Left-breast mammogram, CC. 39-year-old patient.
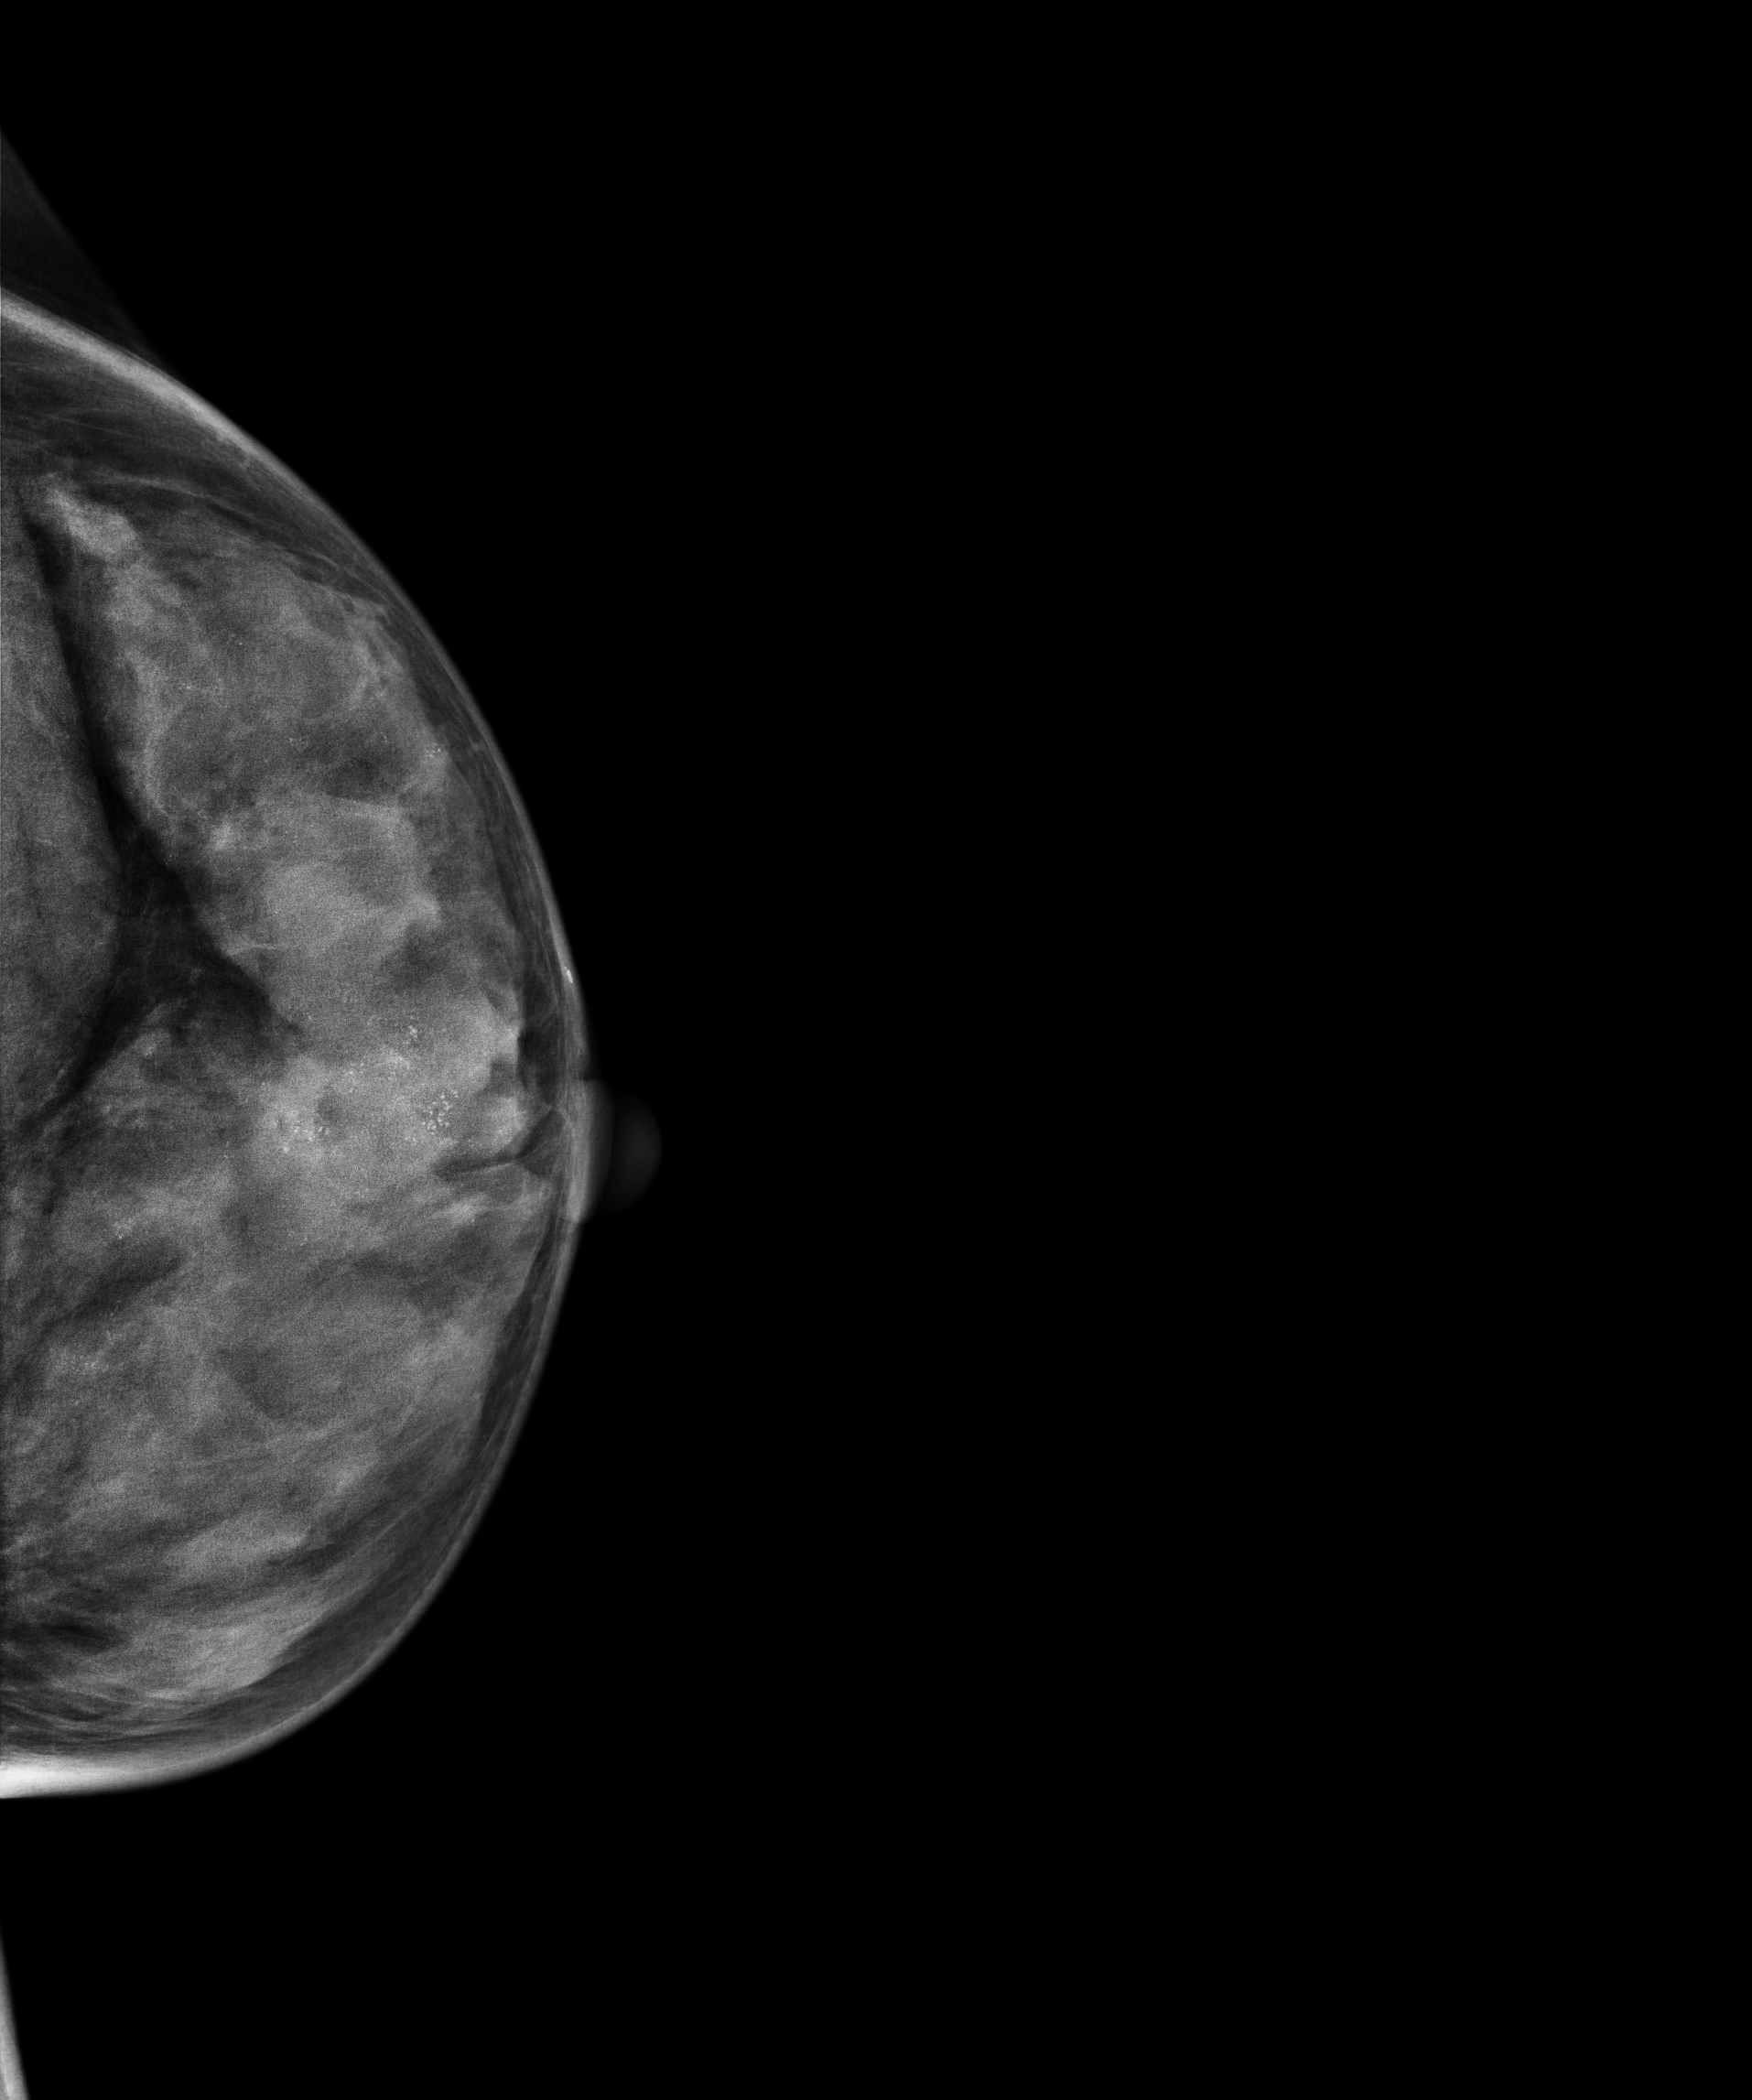
This breast has calcifications, biopsy-proven malignant. Molecular subtype: luminal B.